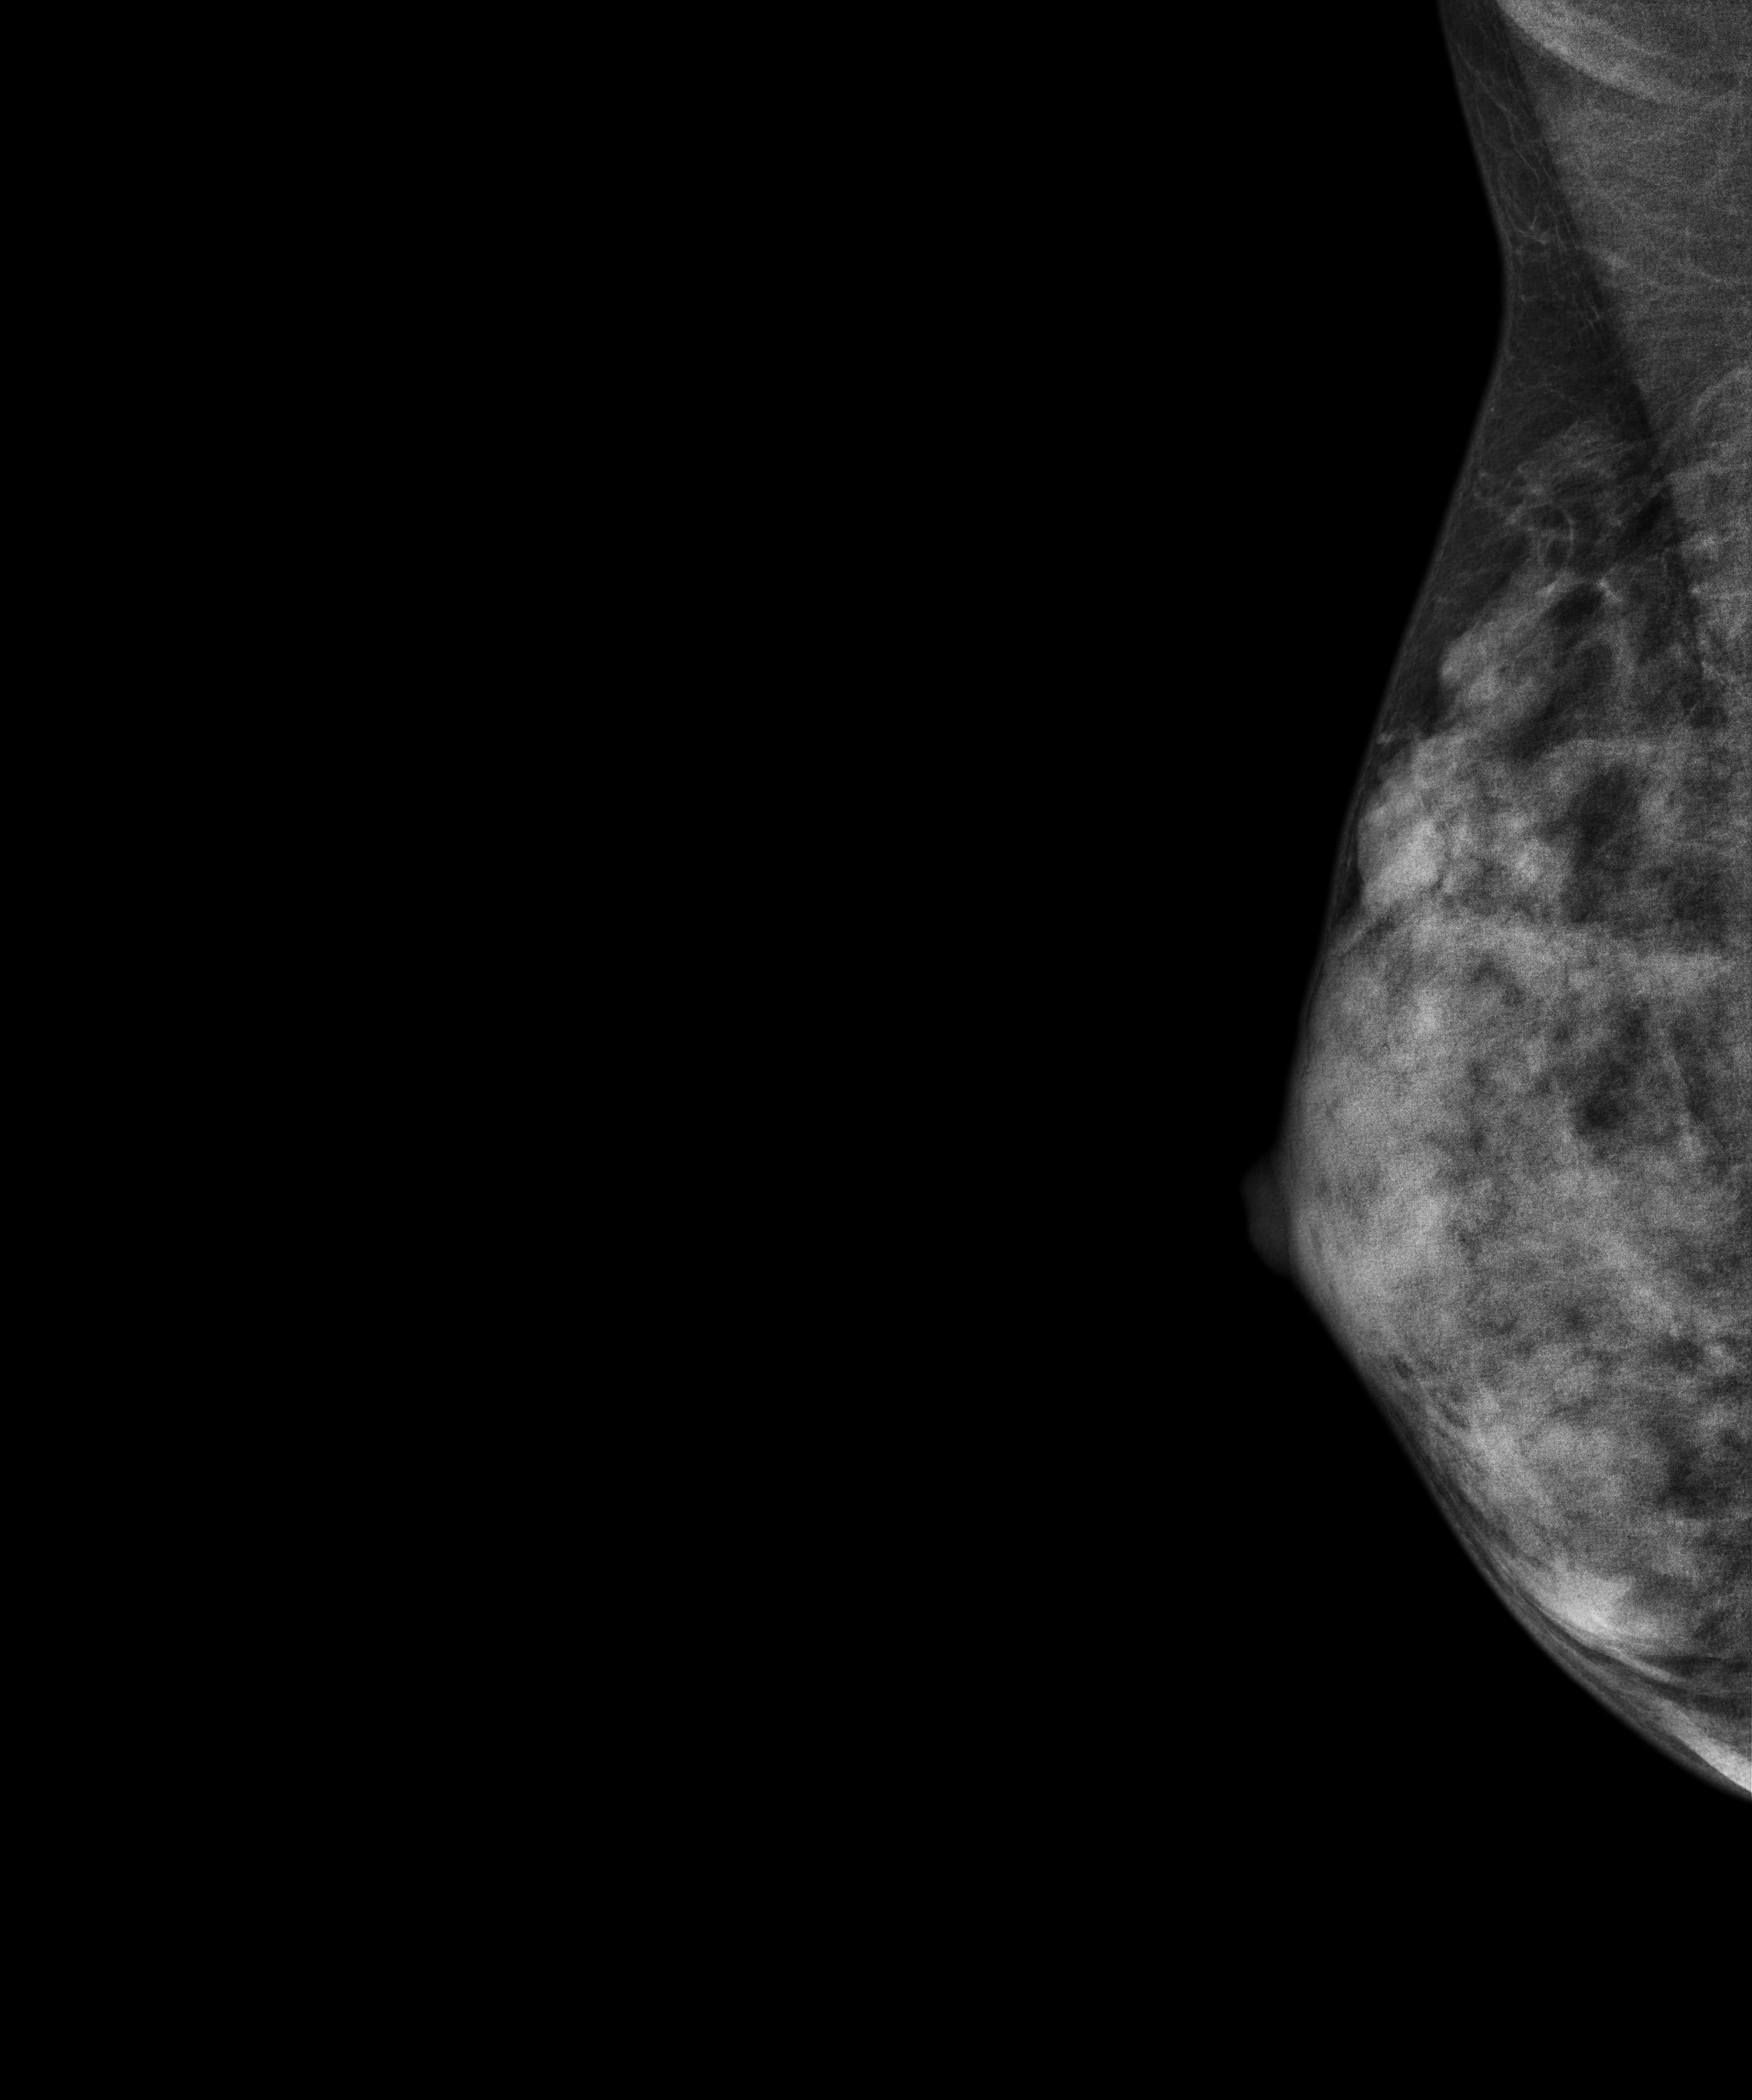
Mammogram — right medio-lateral oblique. Patient age 41.
This breast has a mass, histologically confirmed benign.